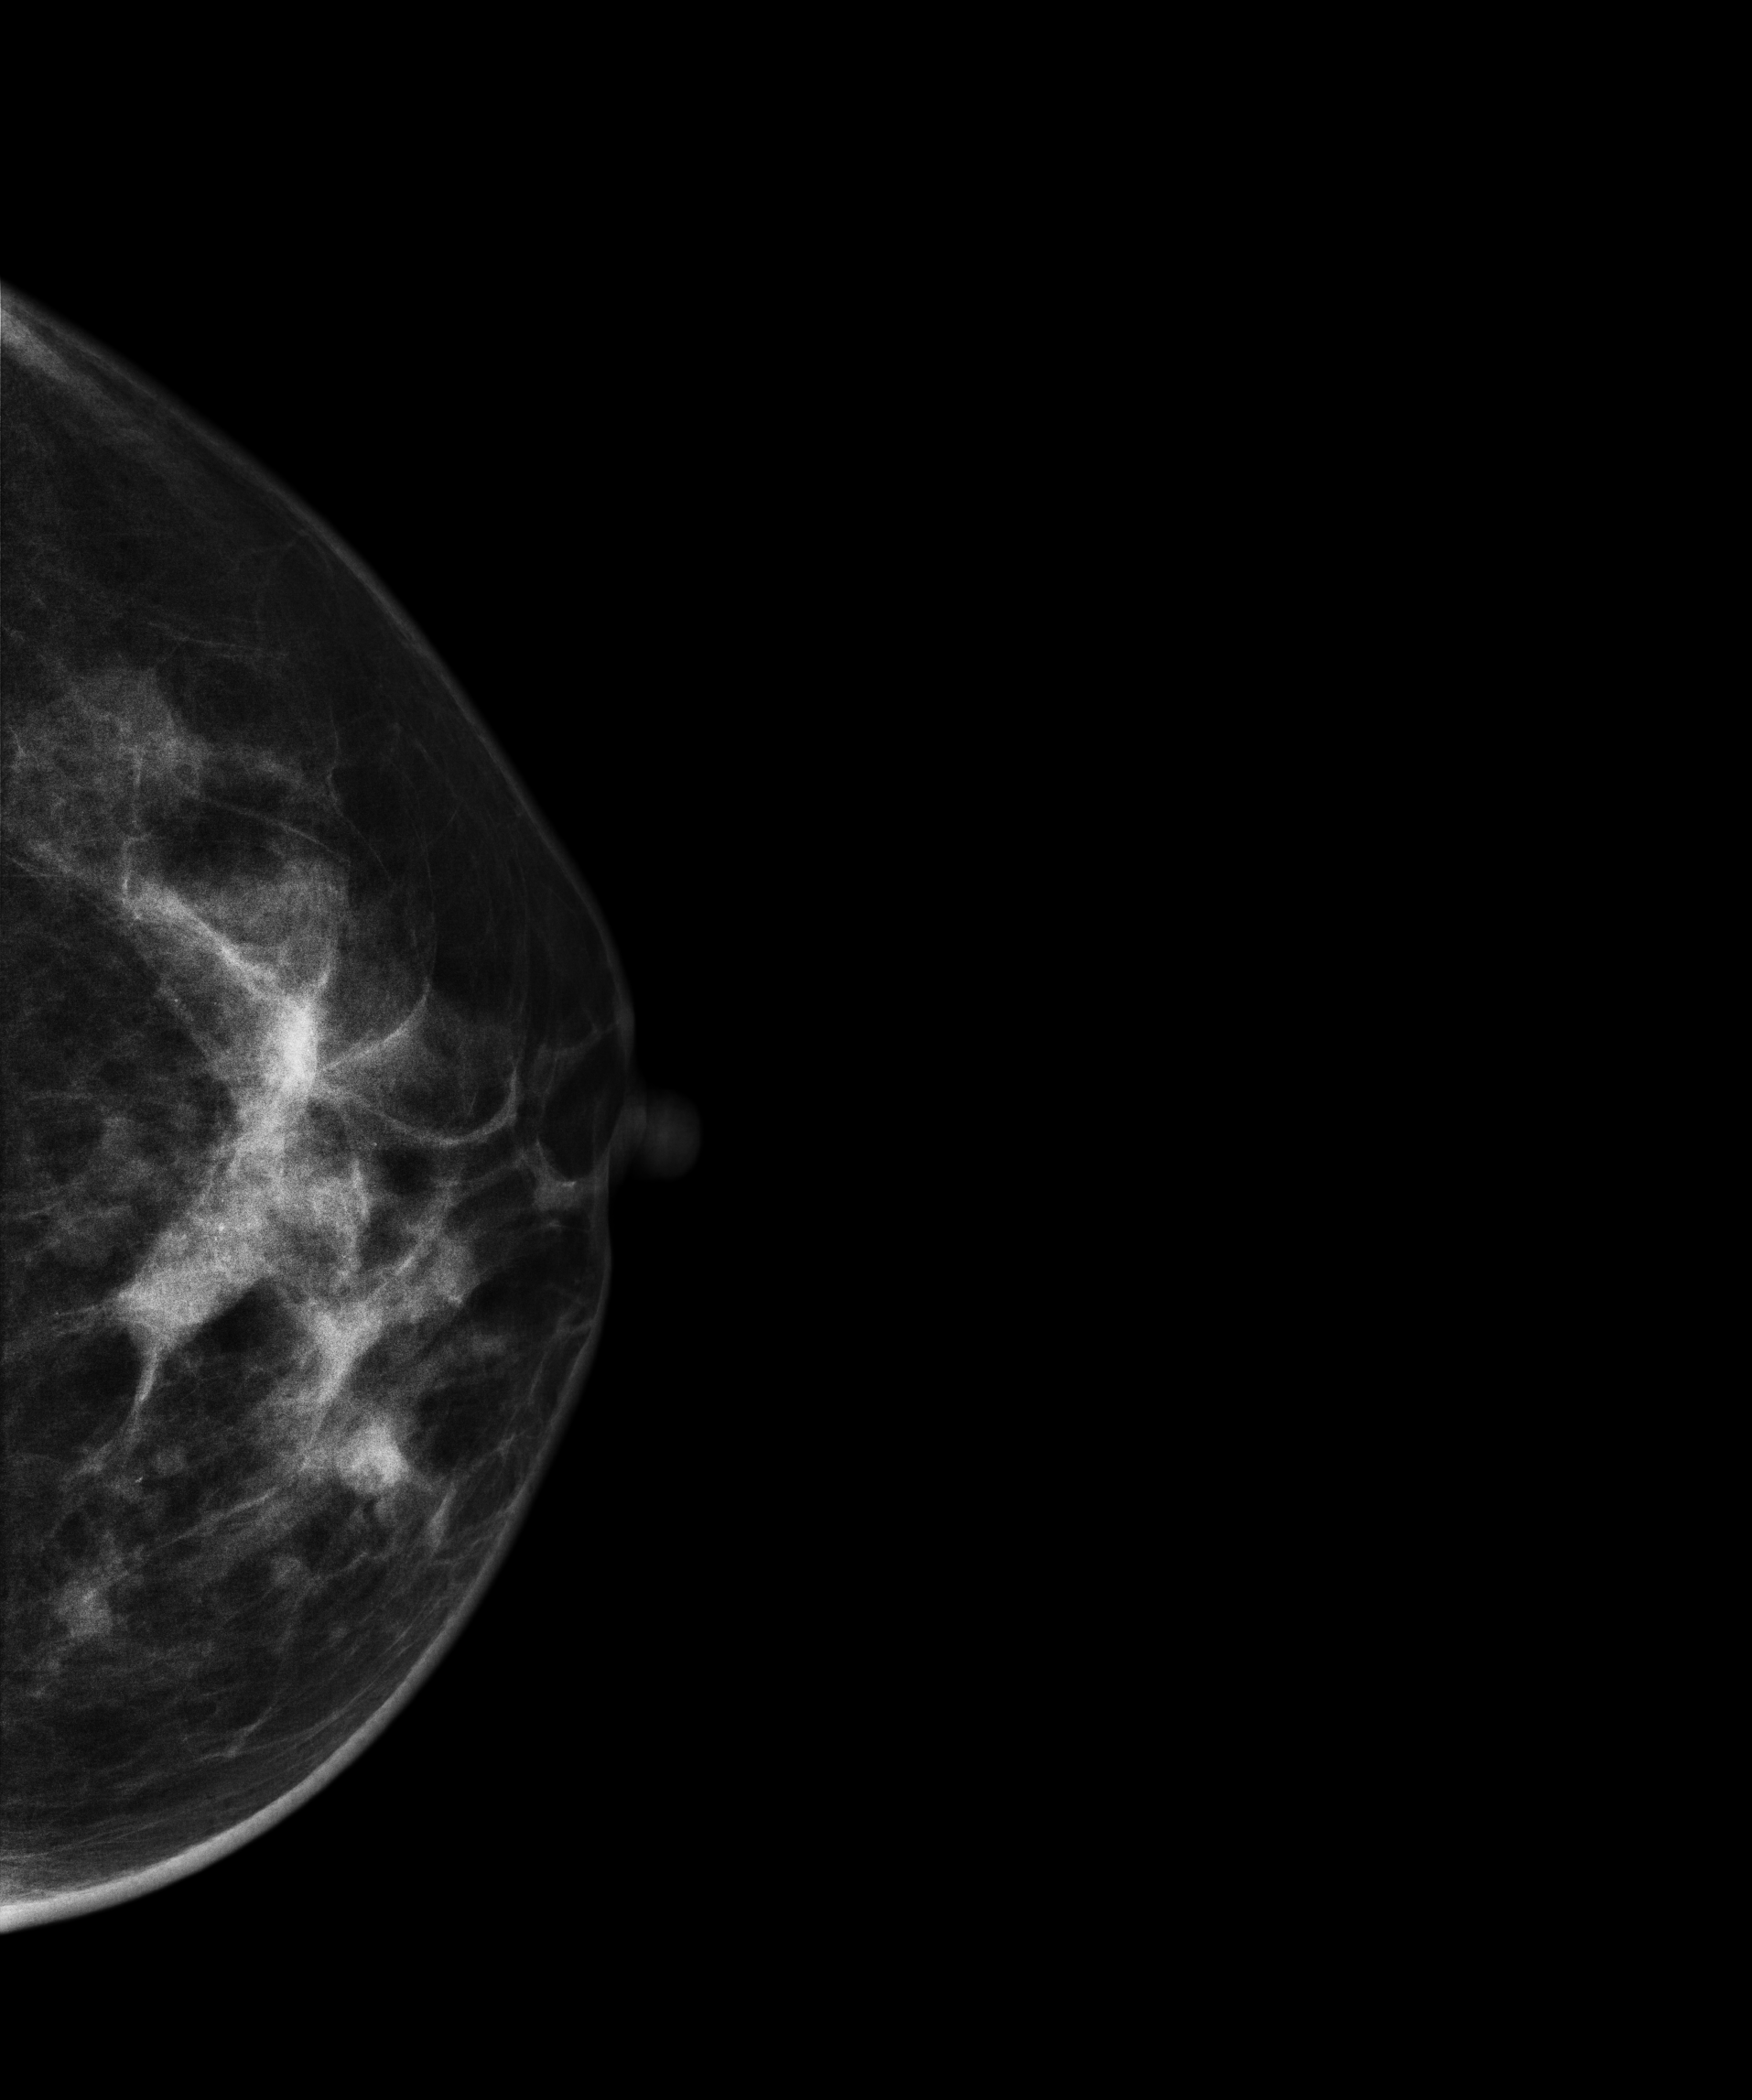
Digital mammography. Left breast, cranio-caudal projection. 45-year-old patient.
This breast has a mass and calcifications, histologically confirmed malignant. Molecular subtype: HER2-enriched.